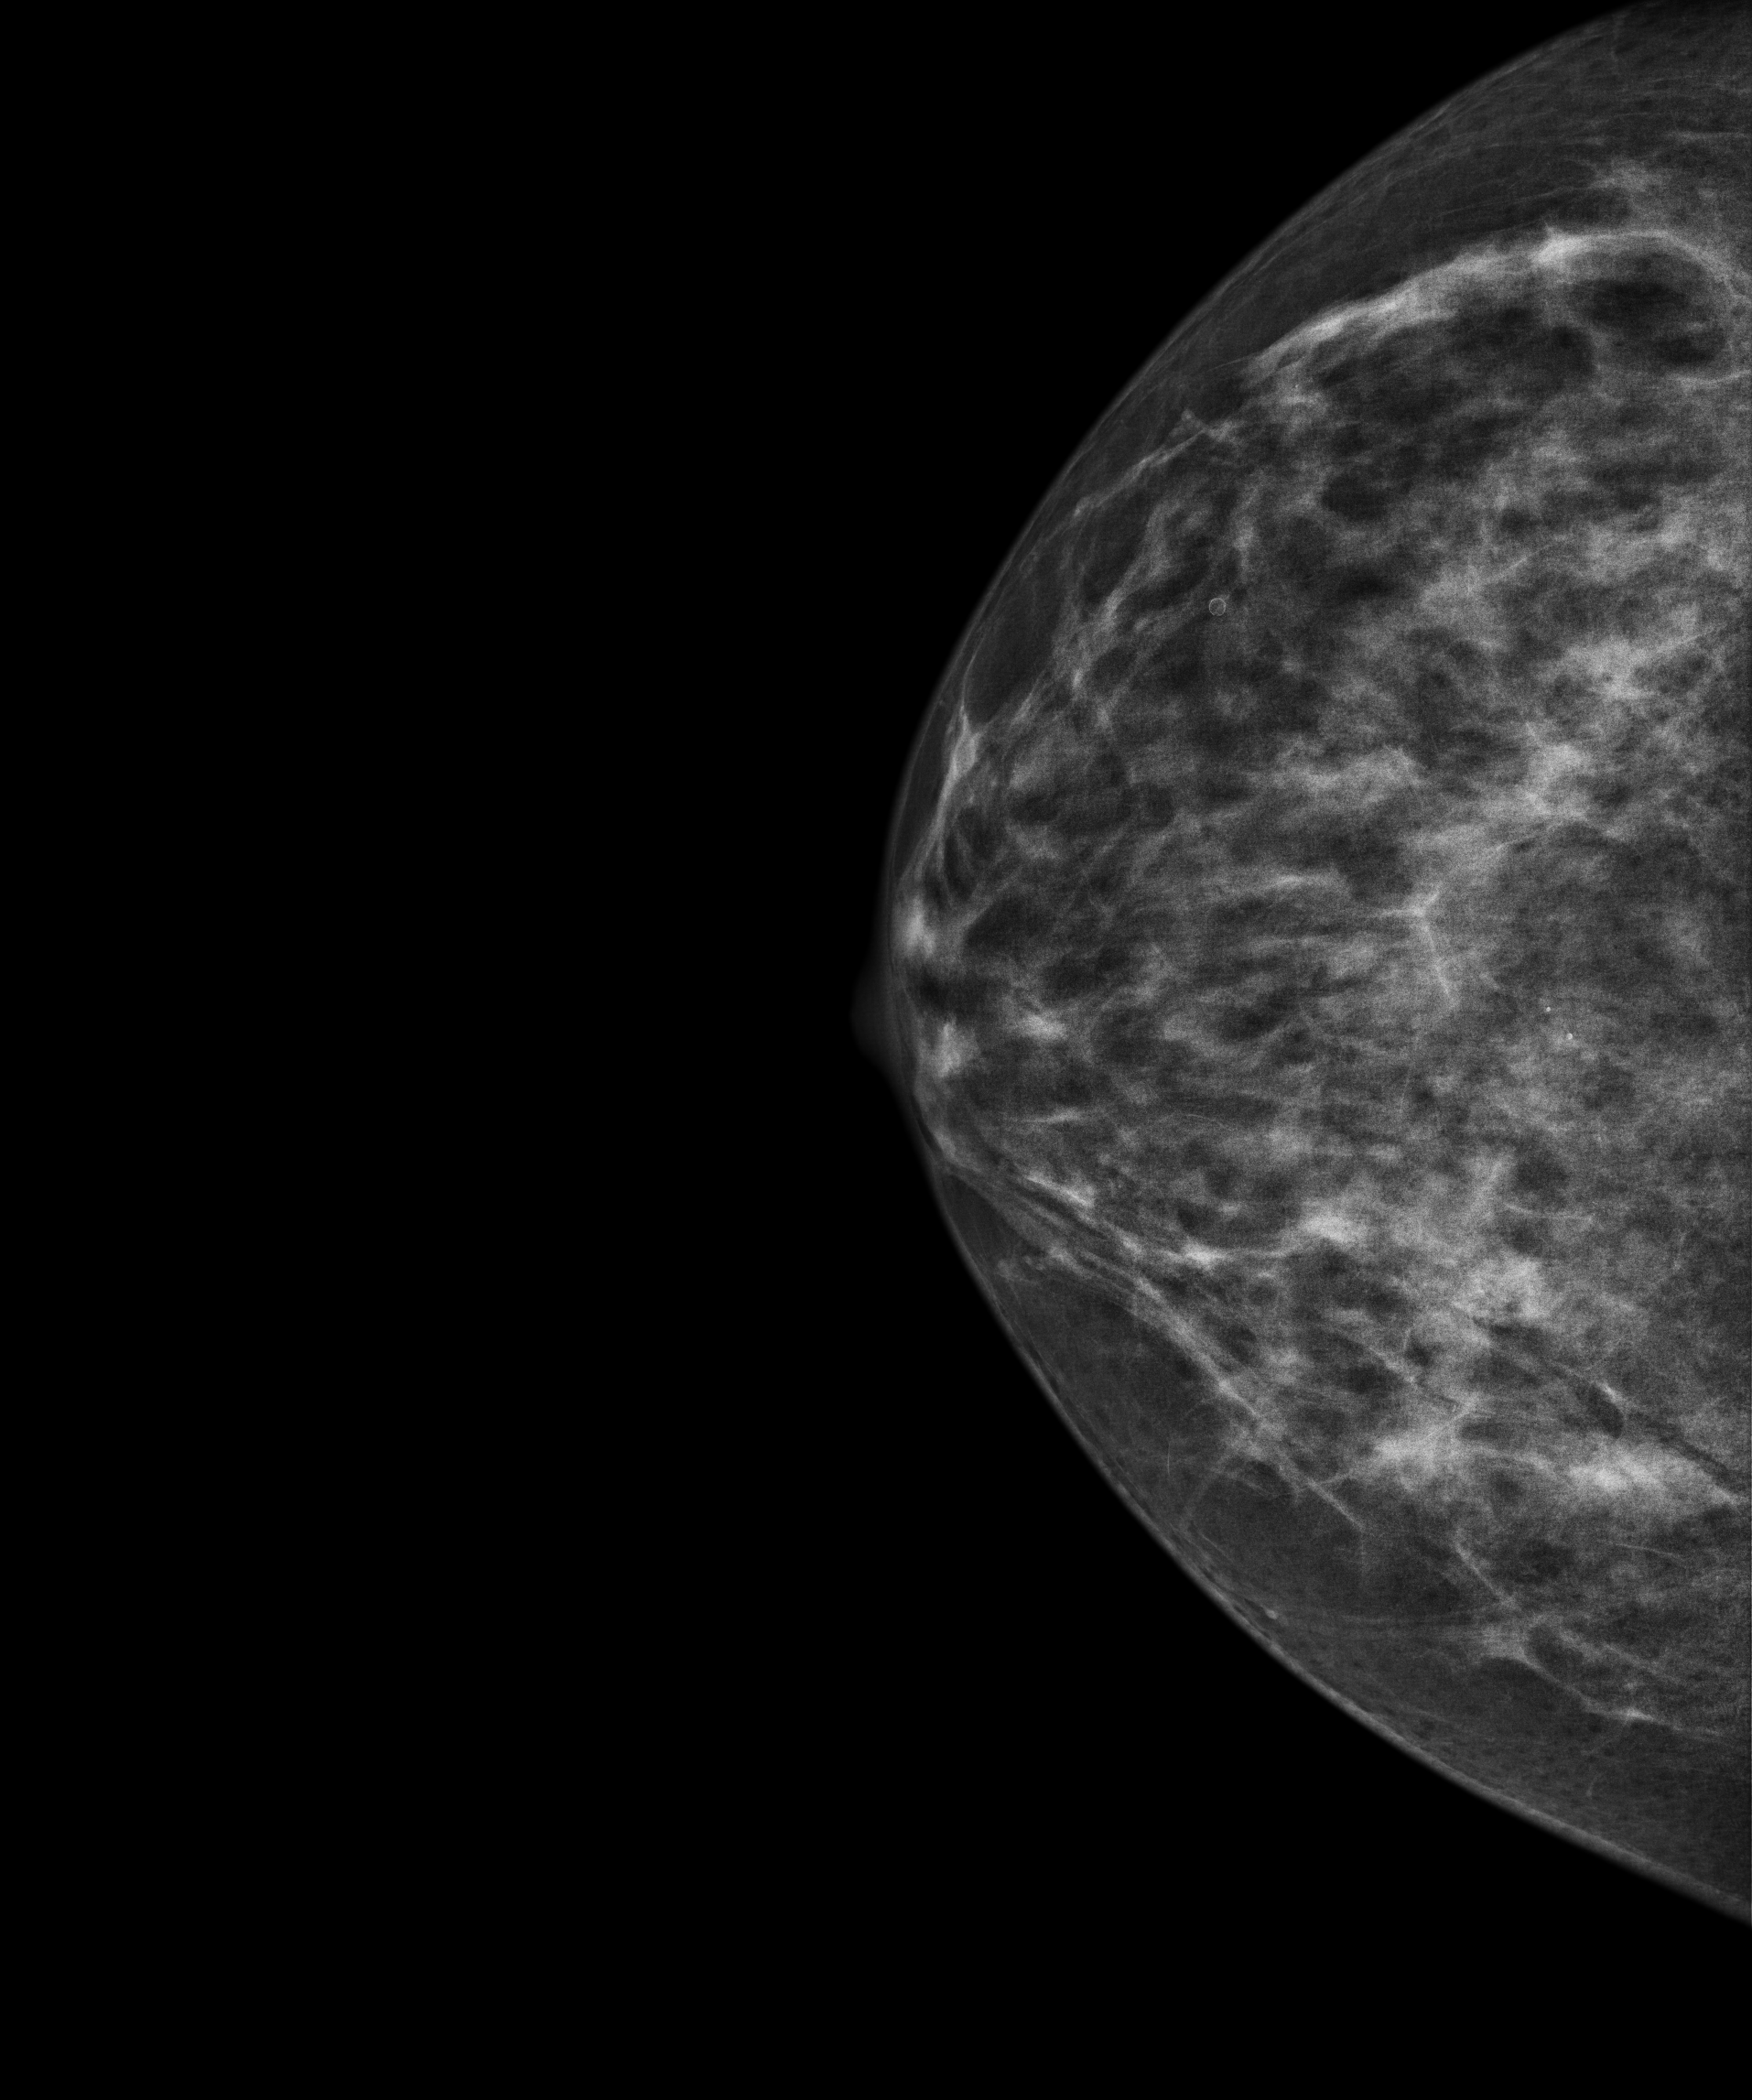
Right-breast mammogram, CC. 53-year-old patient.
Contralateral breast — no documented abnormality on this side.